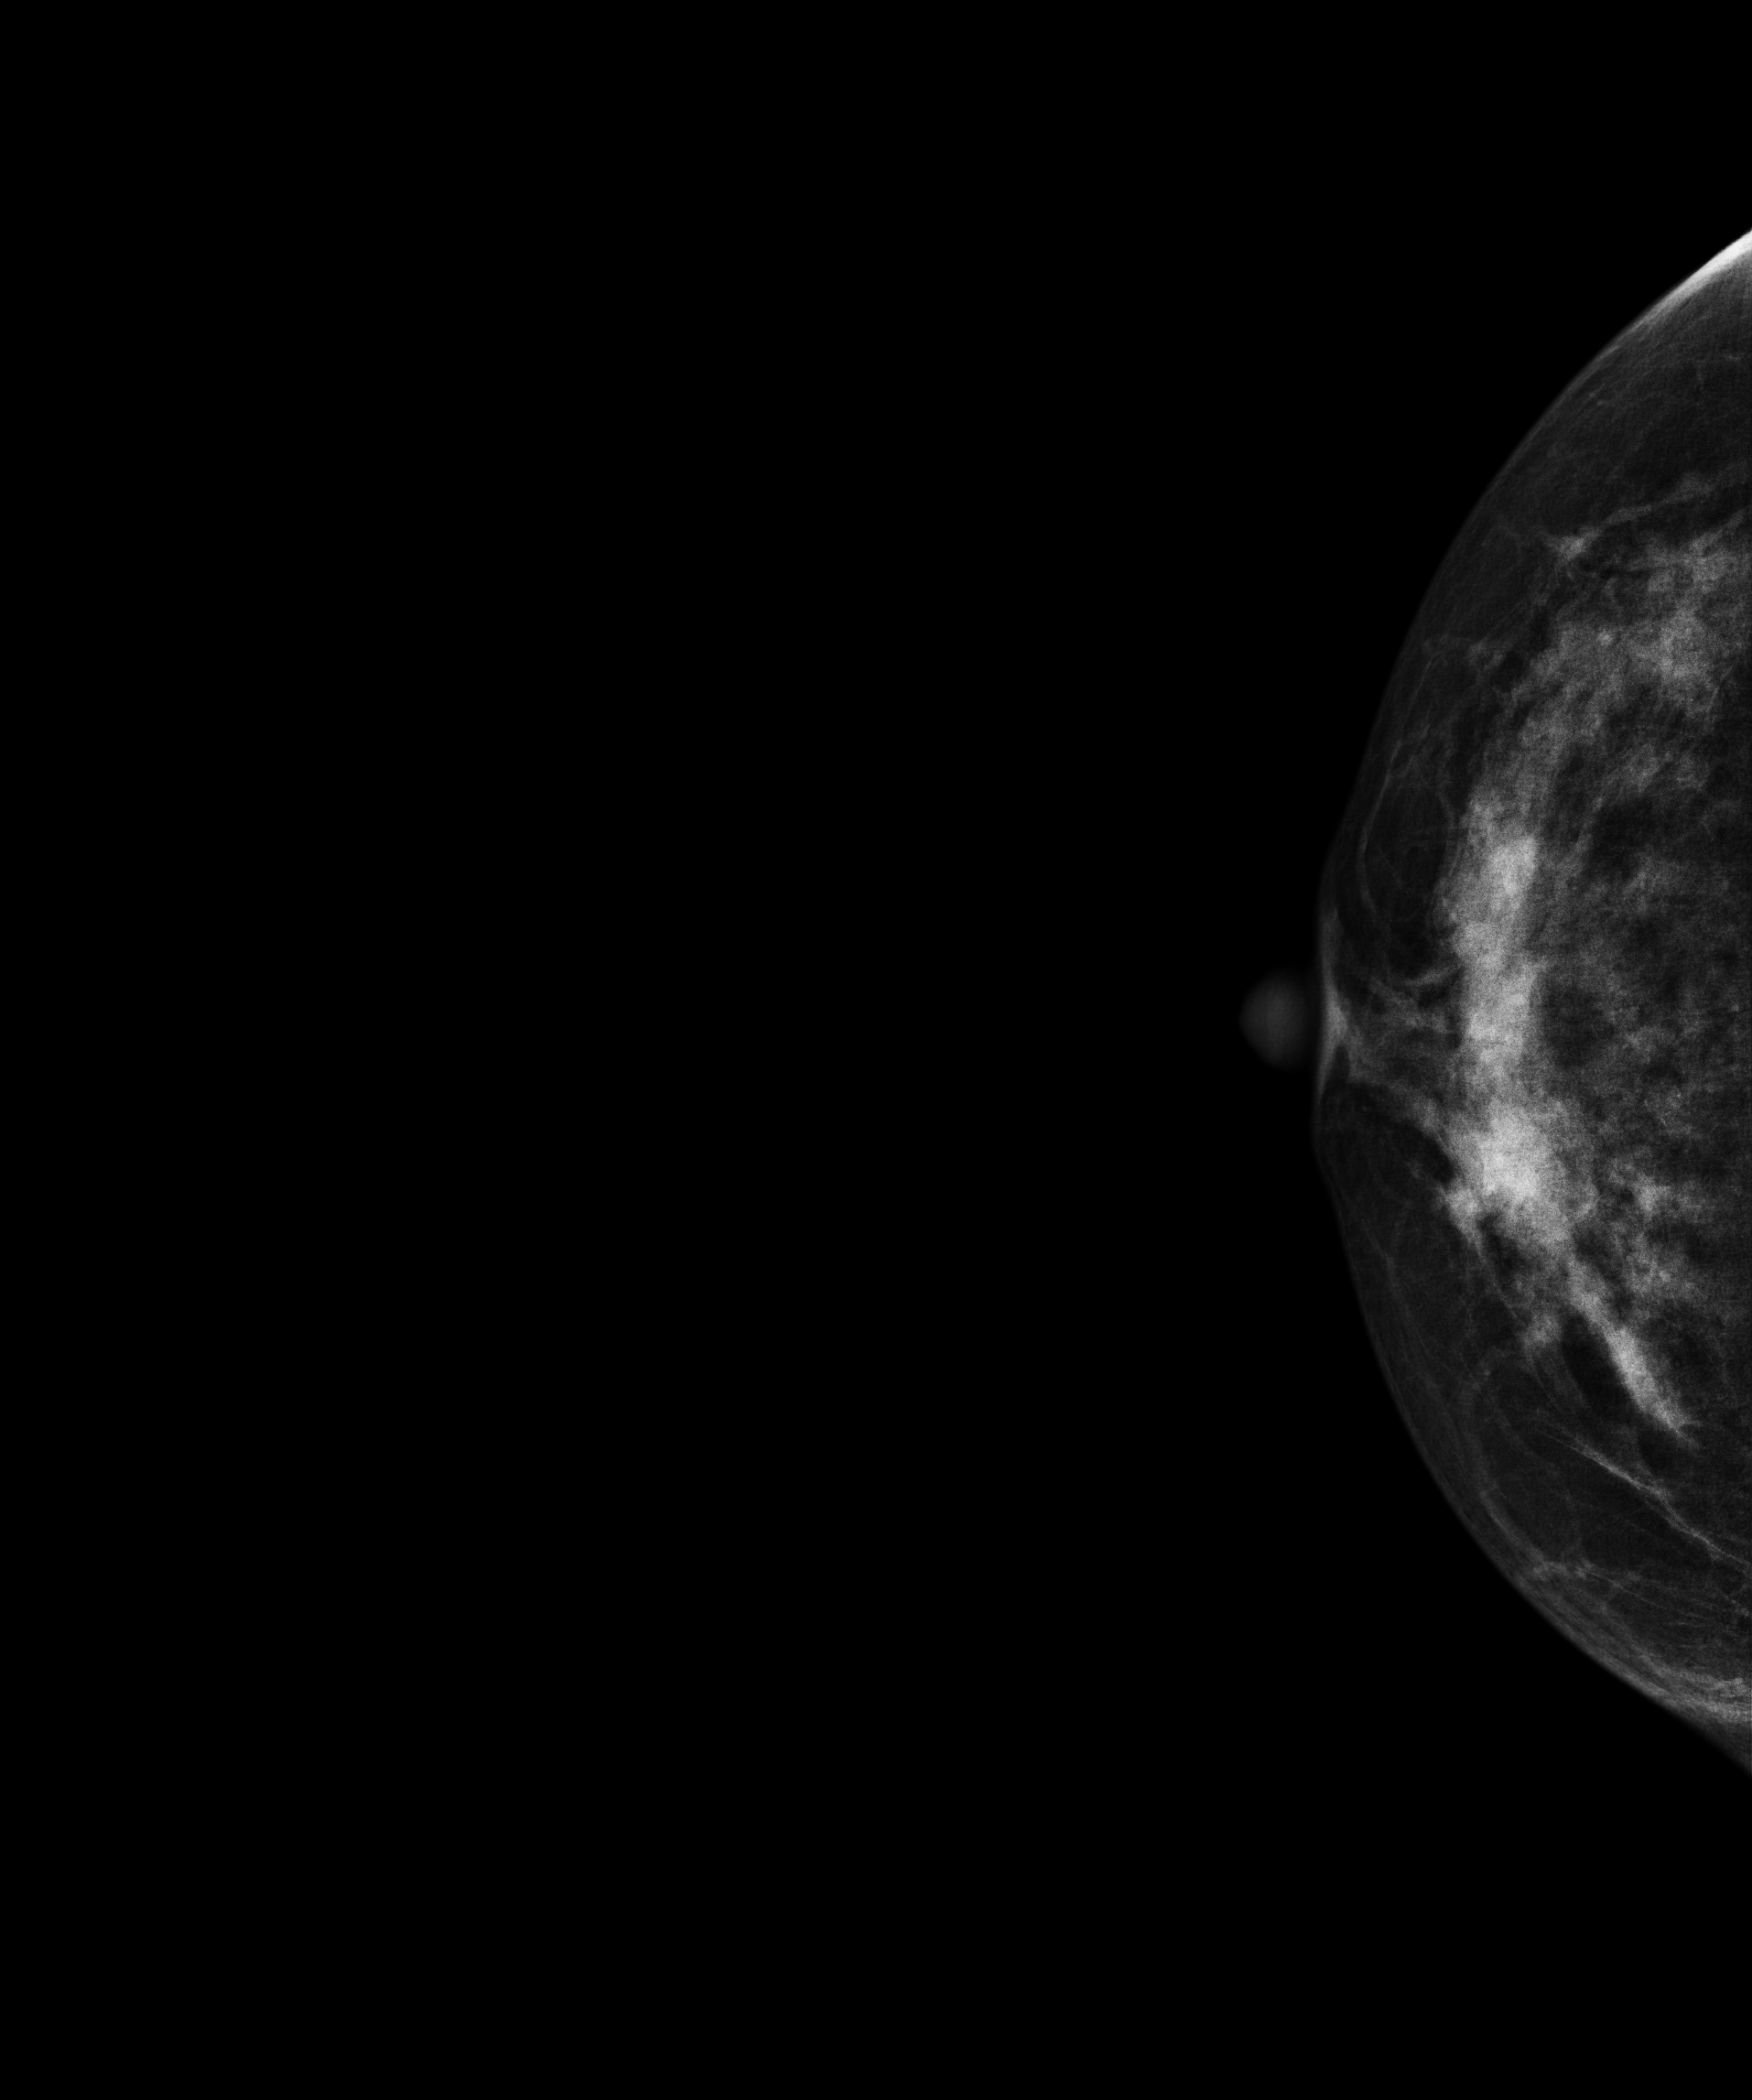
Right-breast mammogram, cranio-caudal. Patient age 43.
This breast has a mass, histologically confirmed benign.